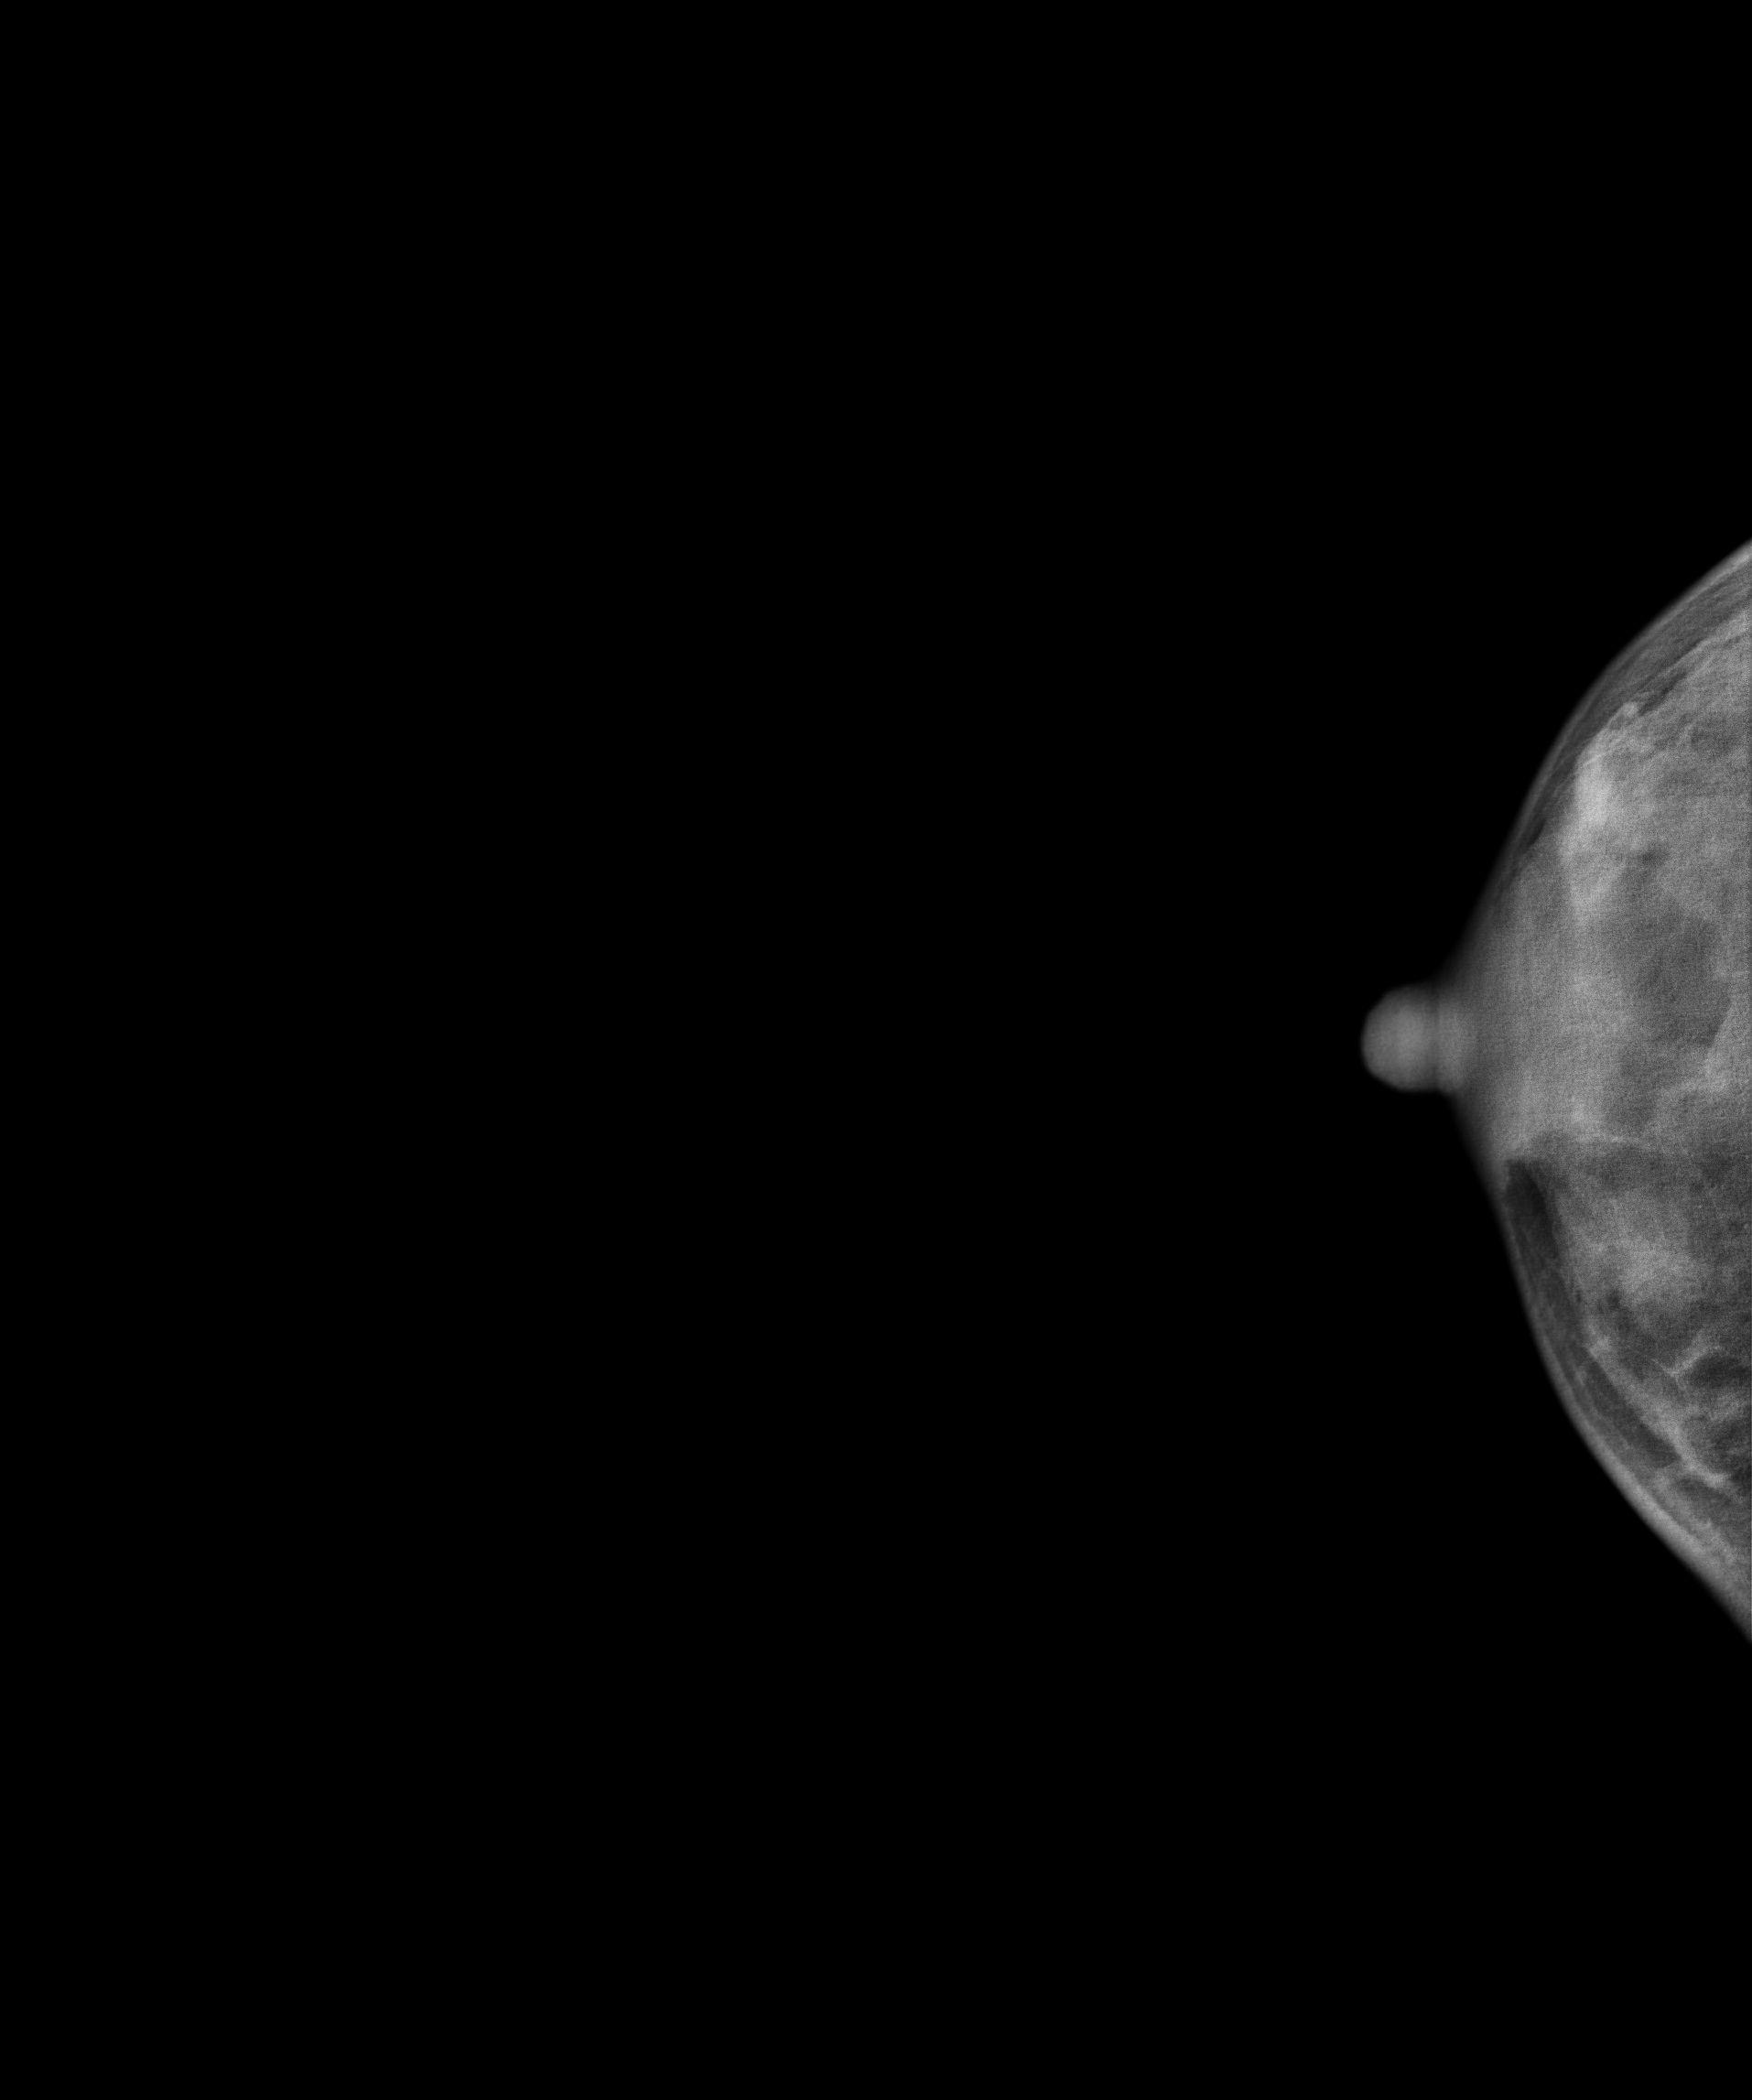
Digital mammography. Right breast, cranio-caudal projection. 23-year-old patient.
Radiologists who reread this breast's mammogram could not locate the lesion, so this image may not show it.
This breast has a mass, biopsy-proven benign.